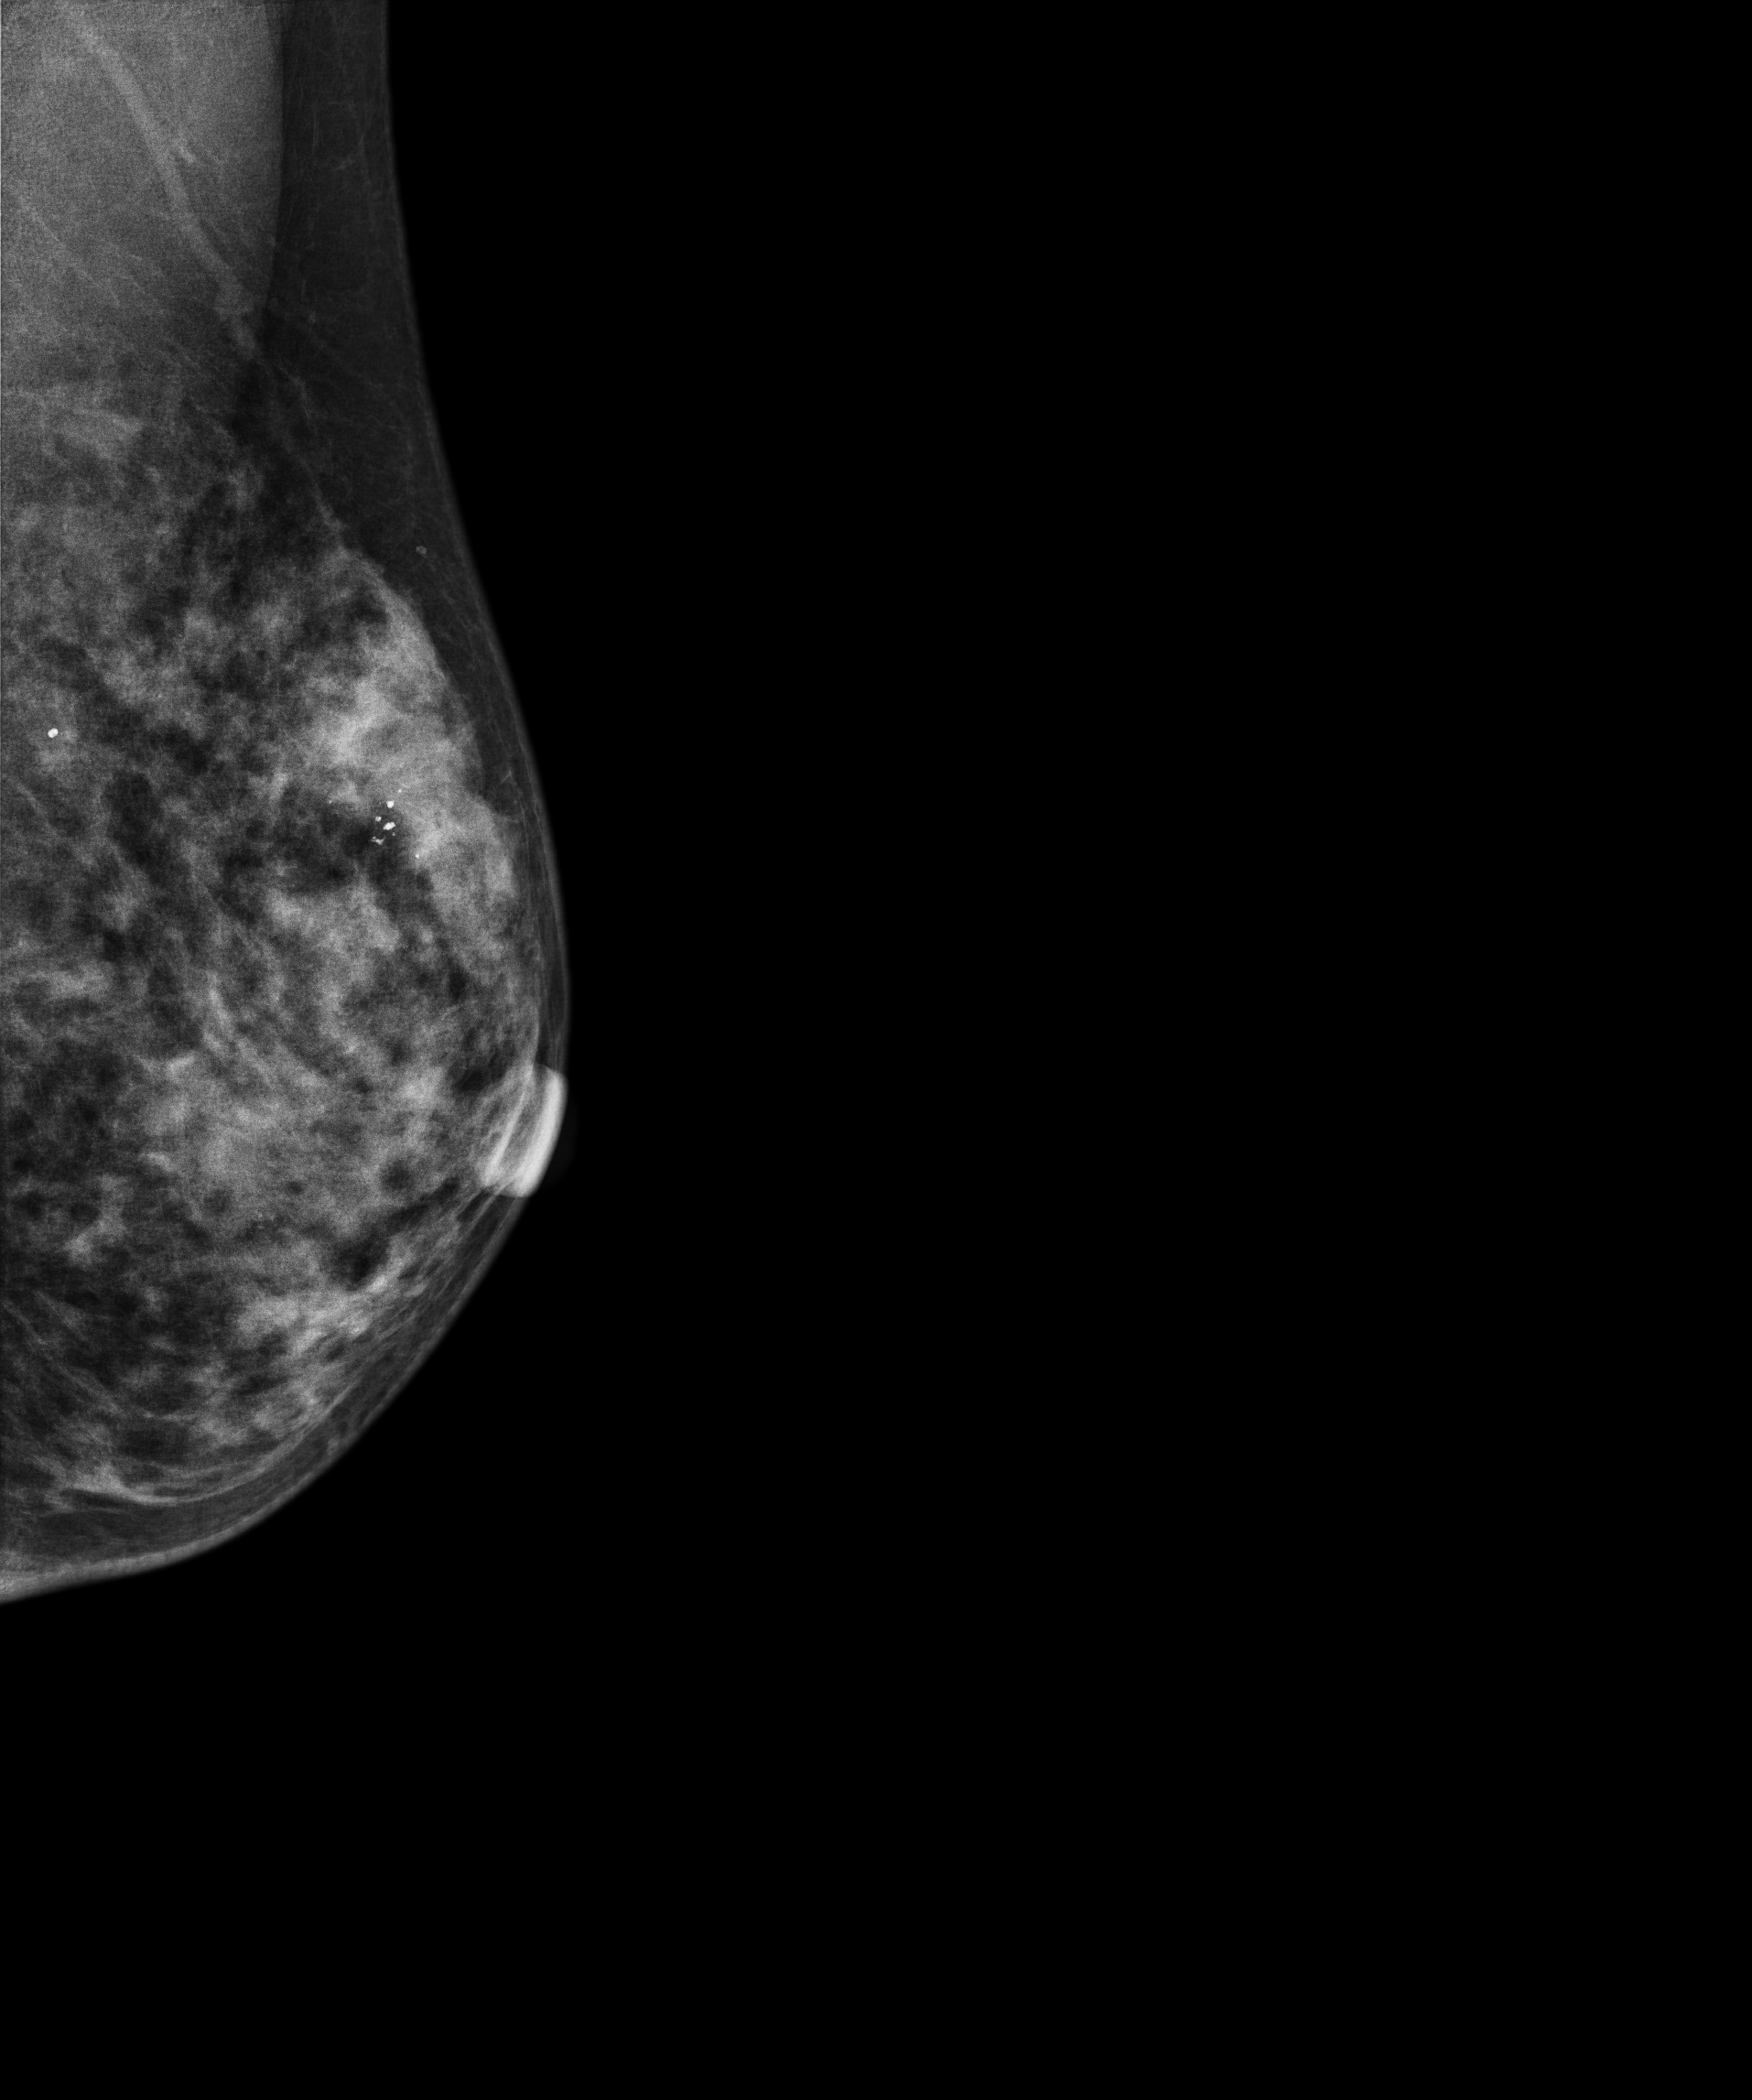
Mammogram — left MLO. 52 y/o patient.
This breast has calcifications, biopsy-confirmed benign.